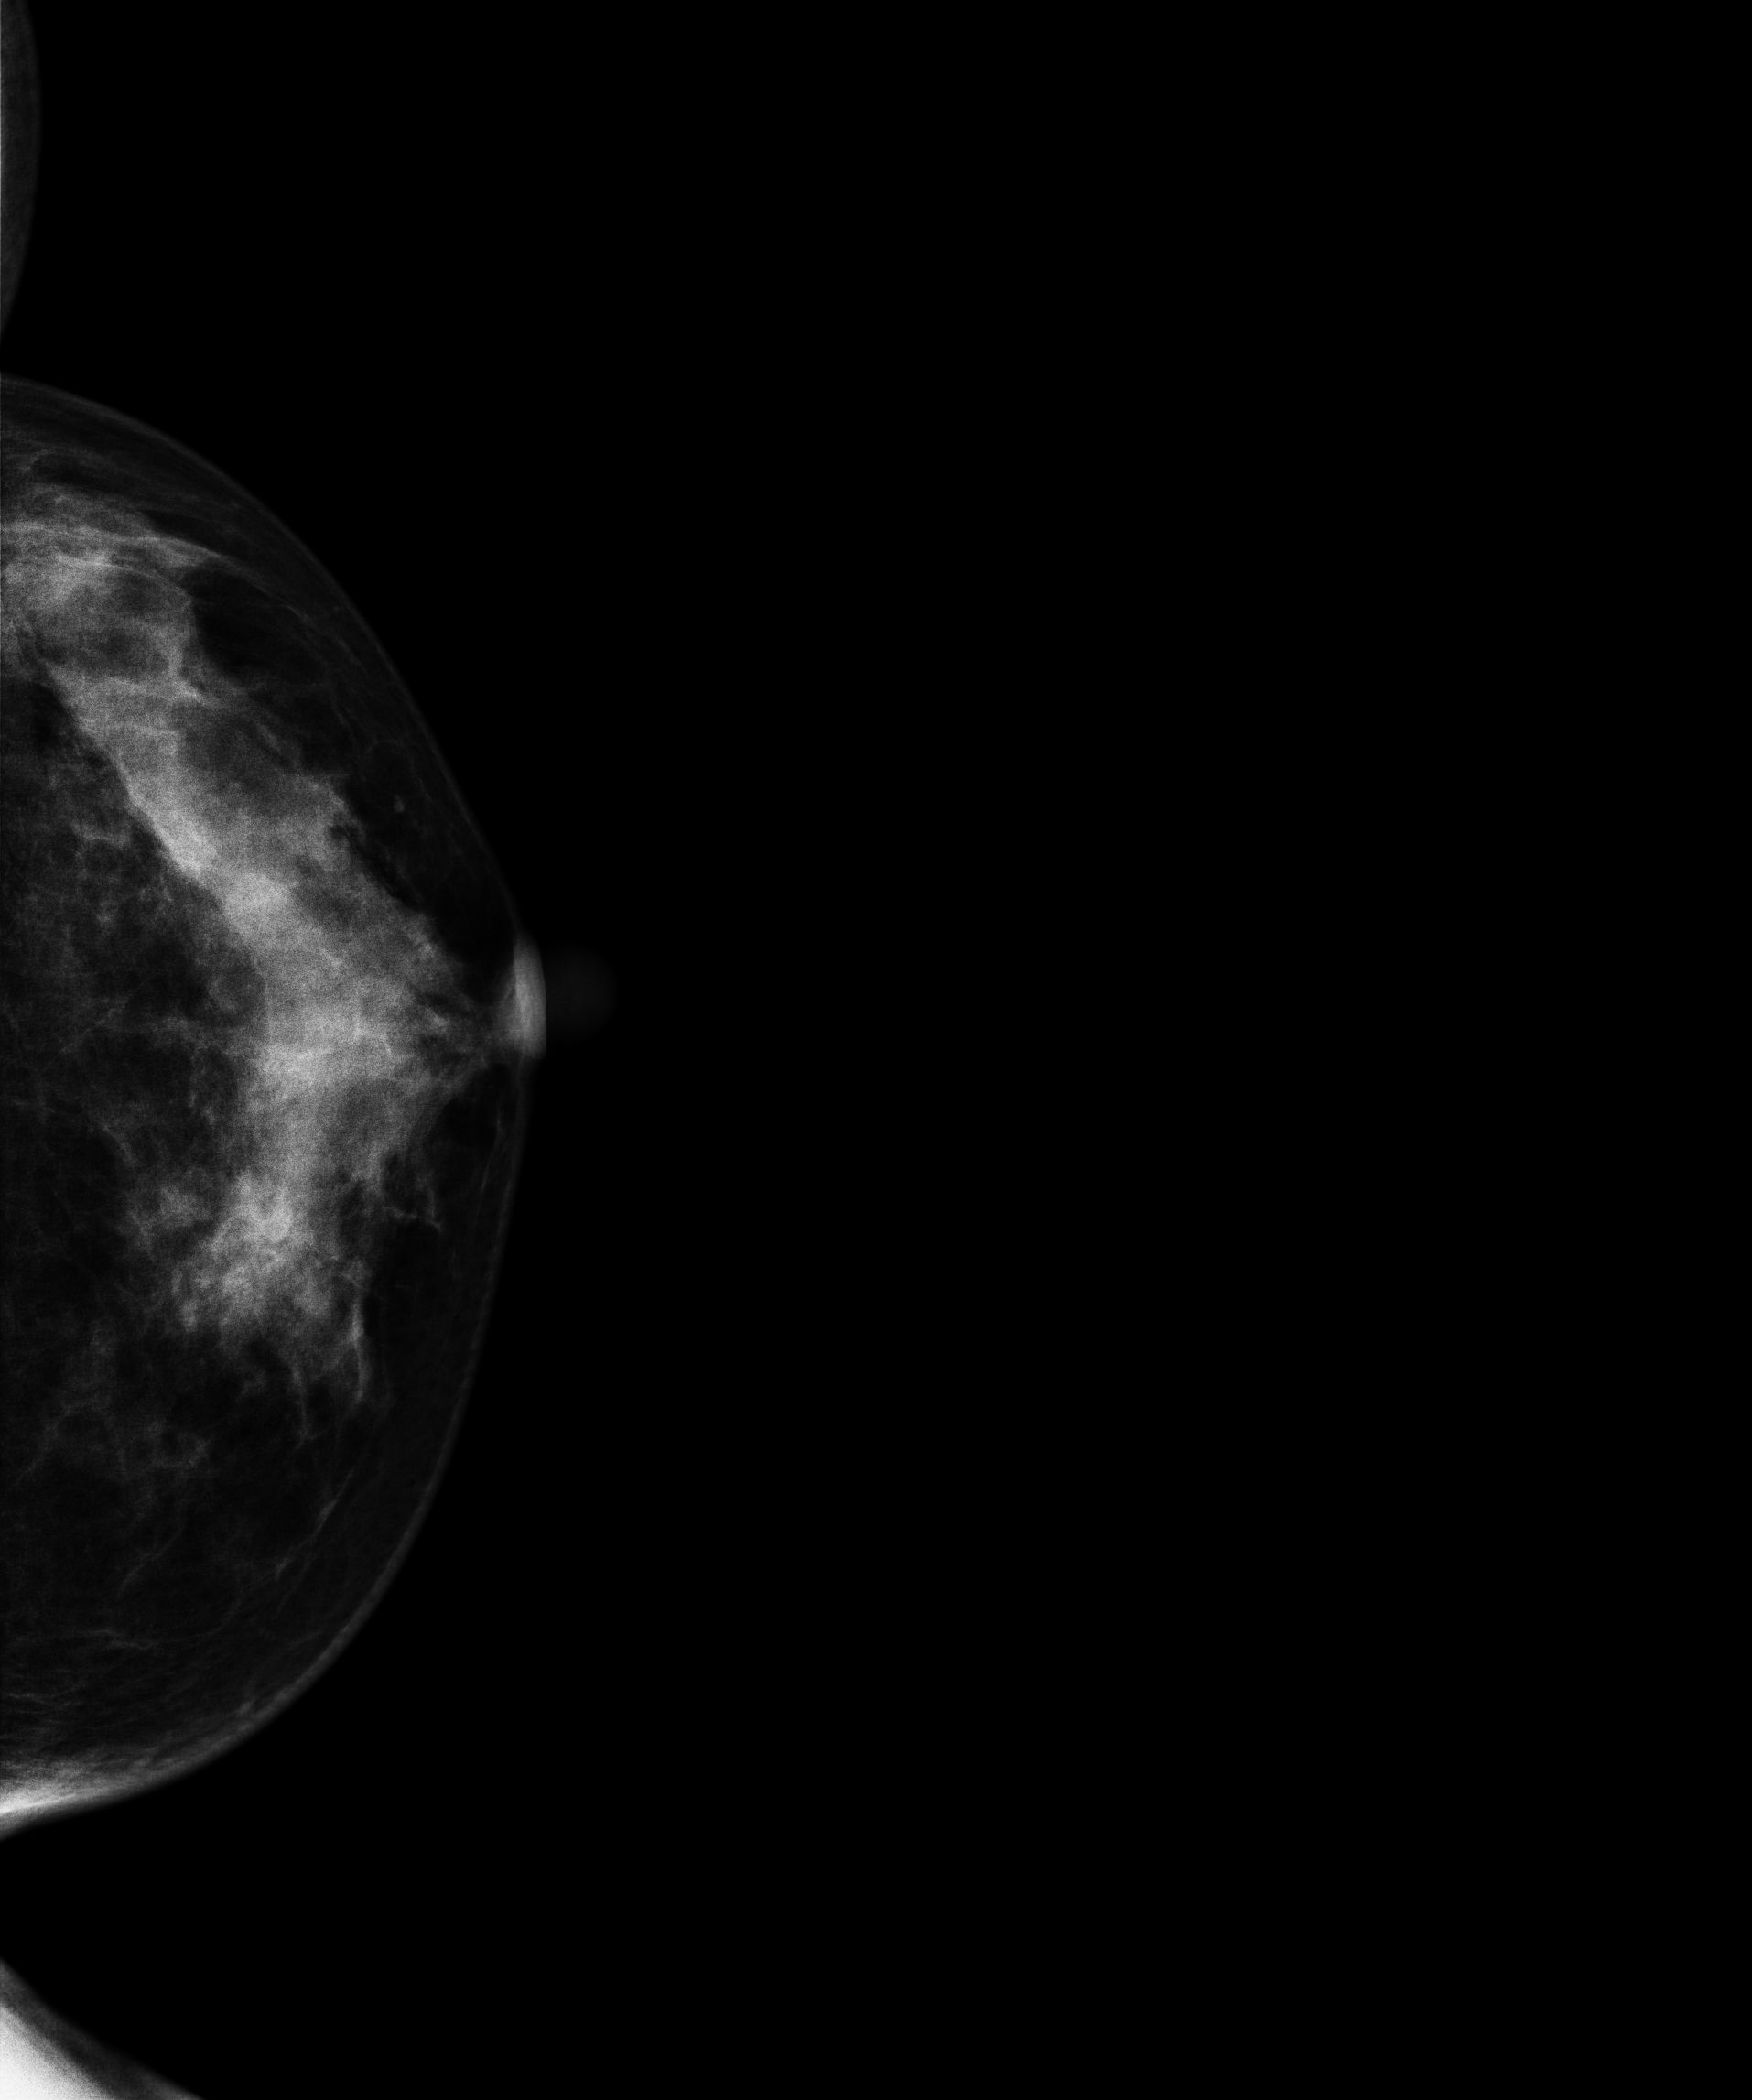
Digital mammography. Left breast, cranio-caudal projection. 44-year-old patient.
Contralateral breast — no documented abnormality on this side.